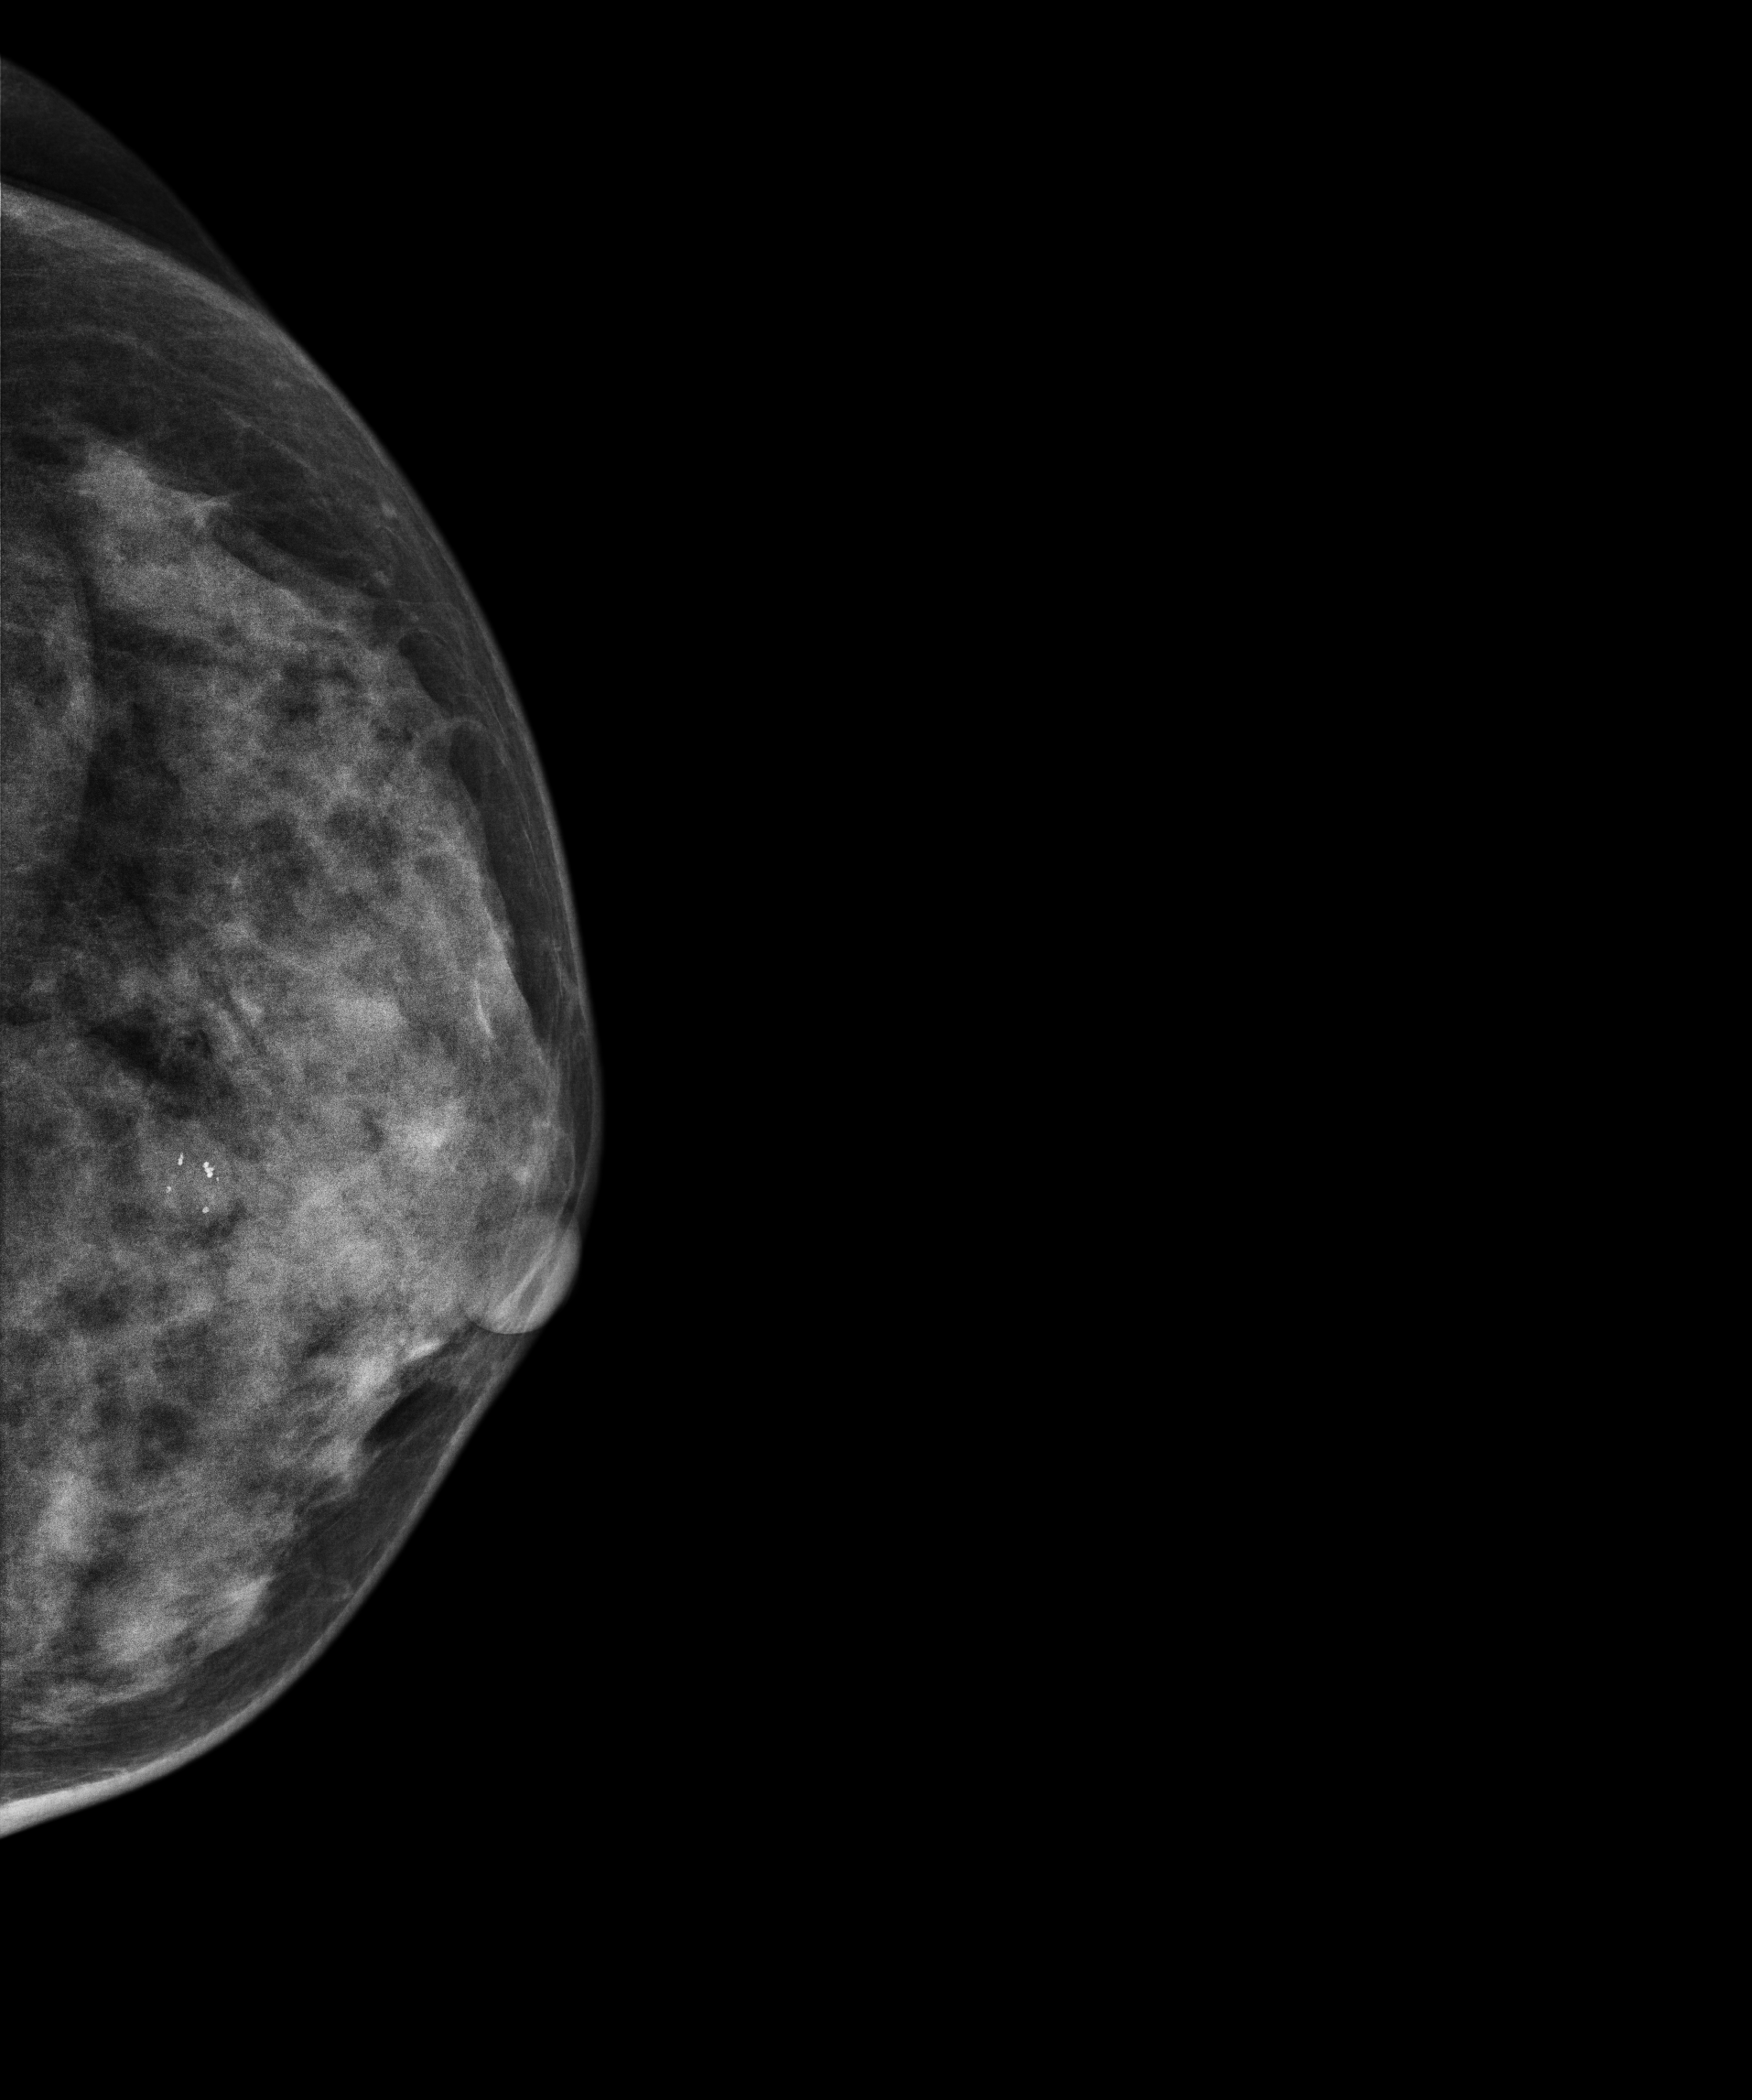
Mammogram, left breast, CC view. 45-year-old patient.
This breast has a mass and calcifications, biopsy-confirmed benign.